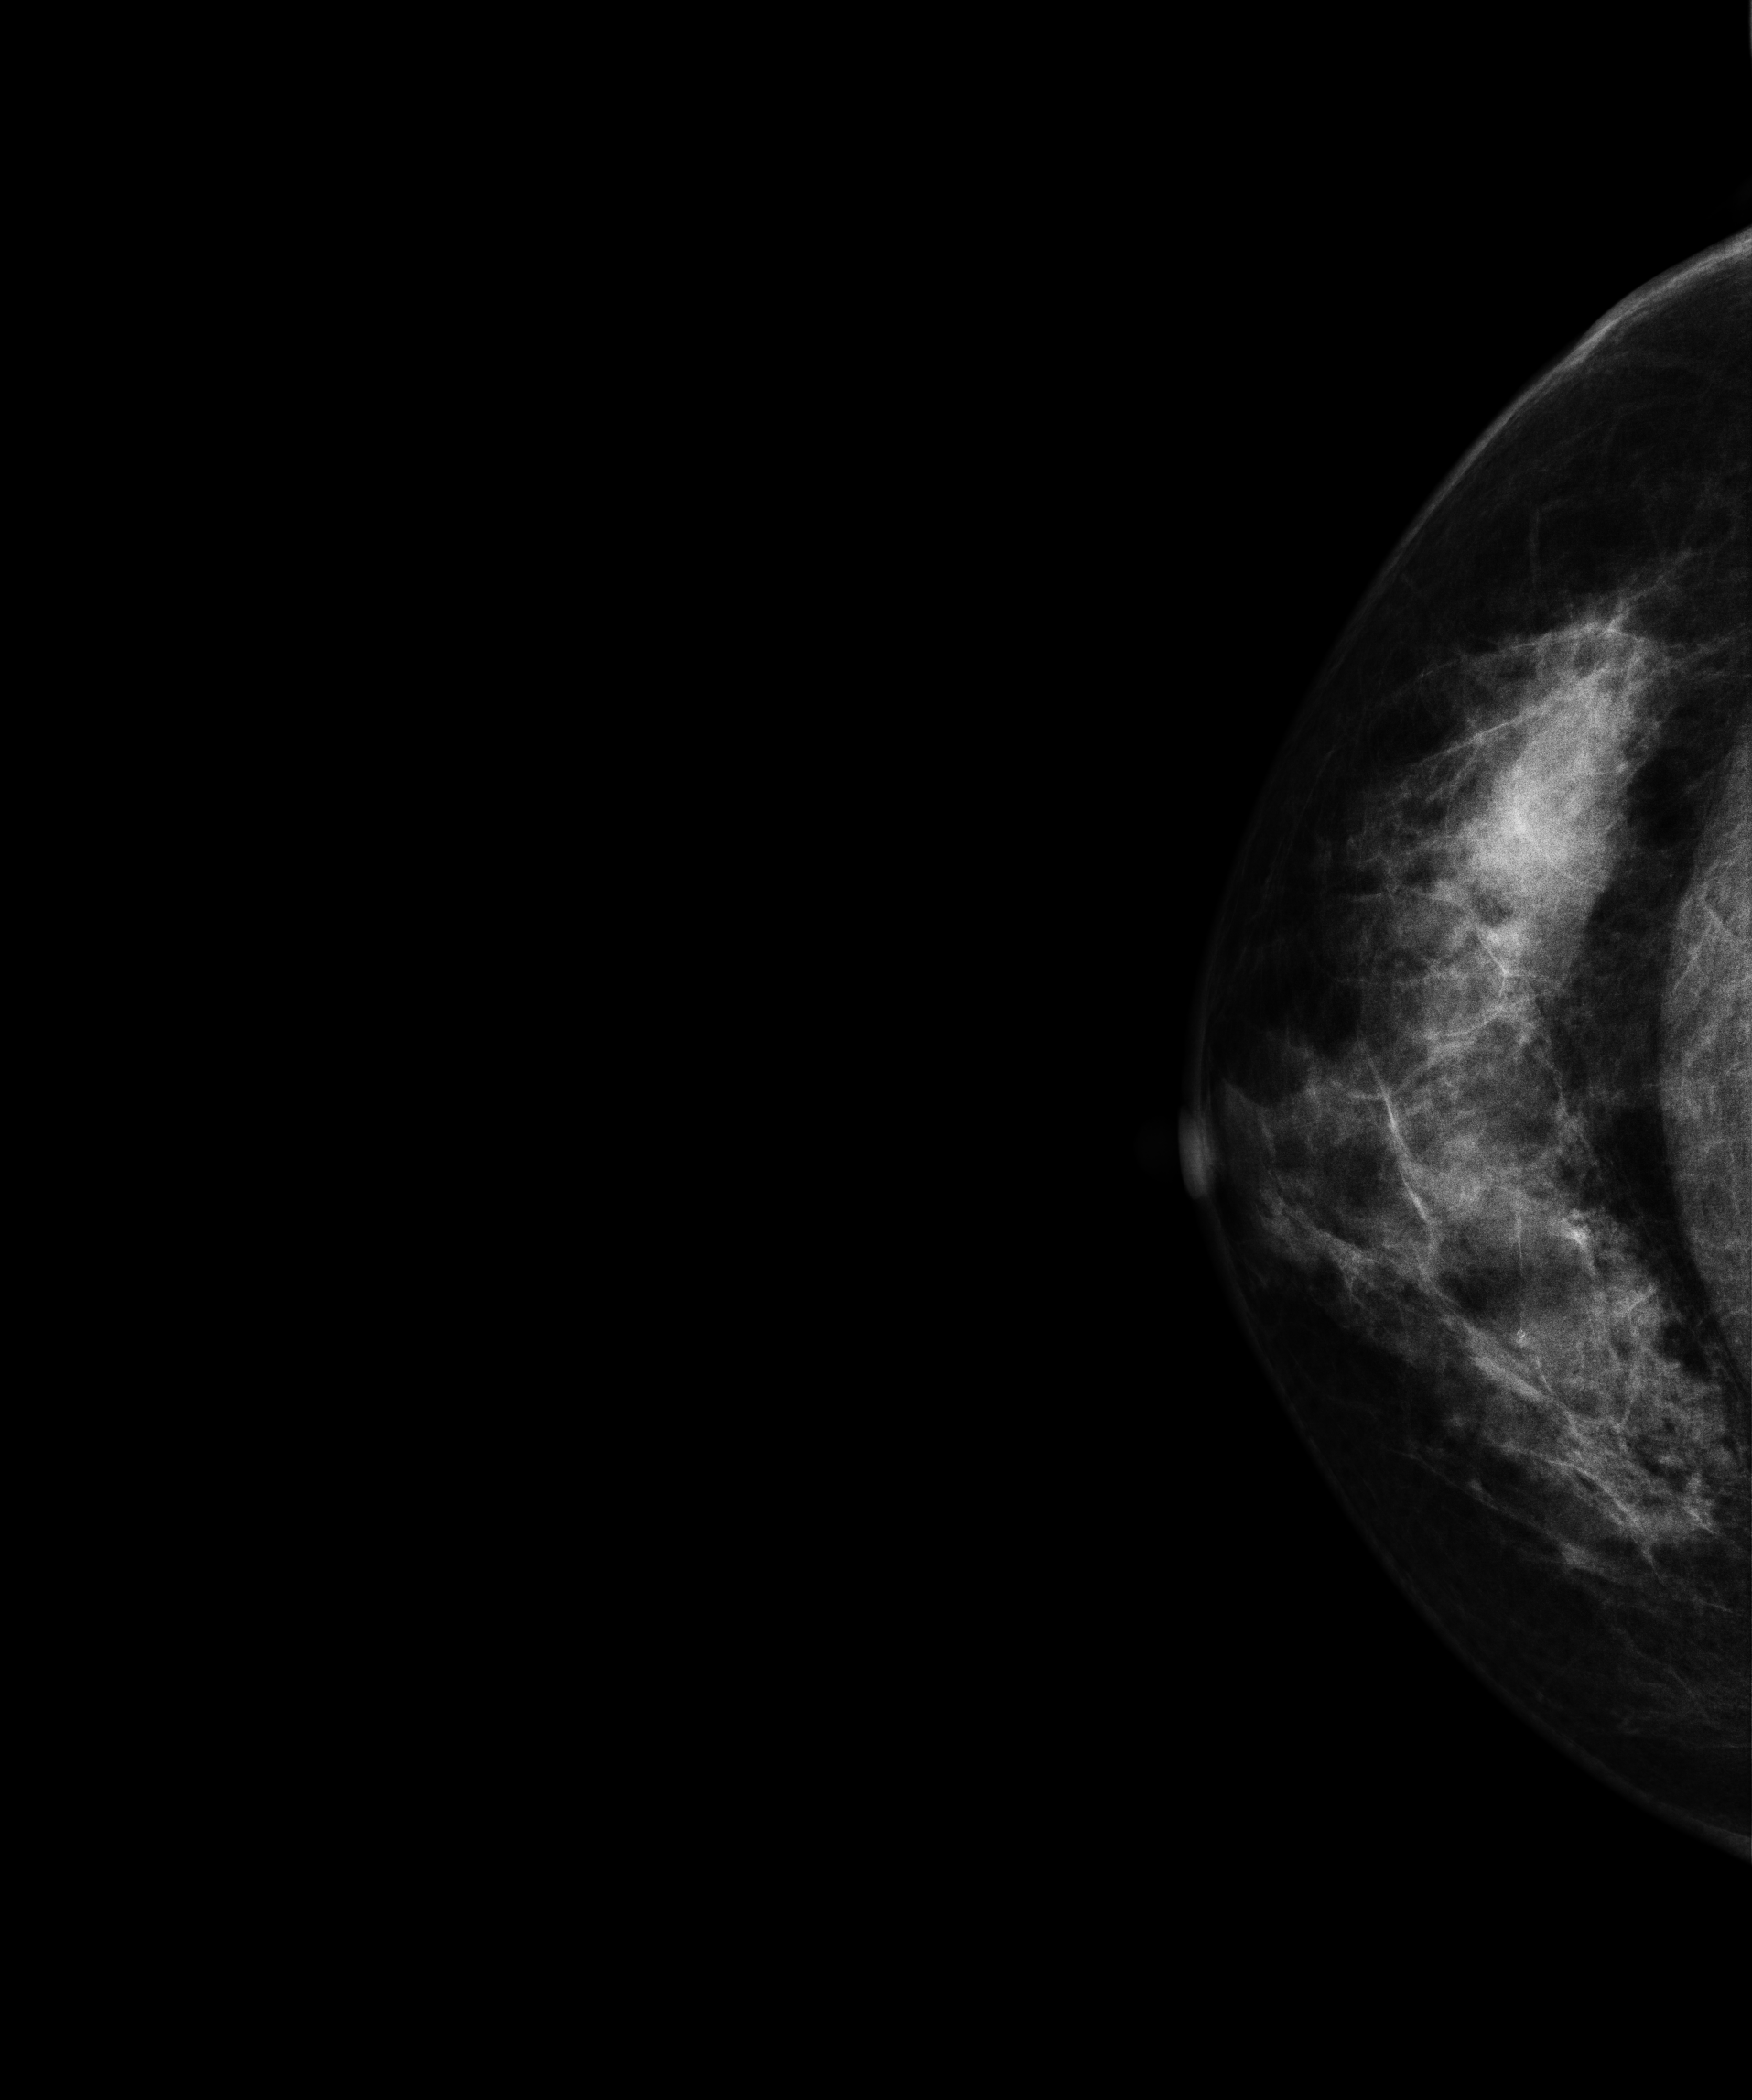
Mammogram, right breast, cranio-caudal view. 54-year-old patient.
This breast has a mass, biopsy-proven malignant. Molecular subtype: luminal B.